Mammogram, right breast, MLO view. 56-year-old patient.
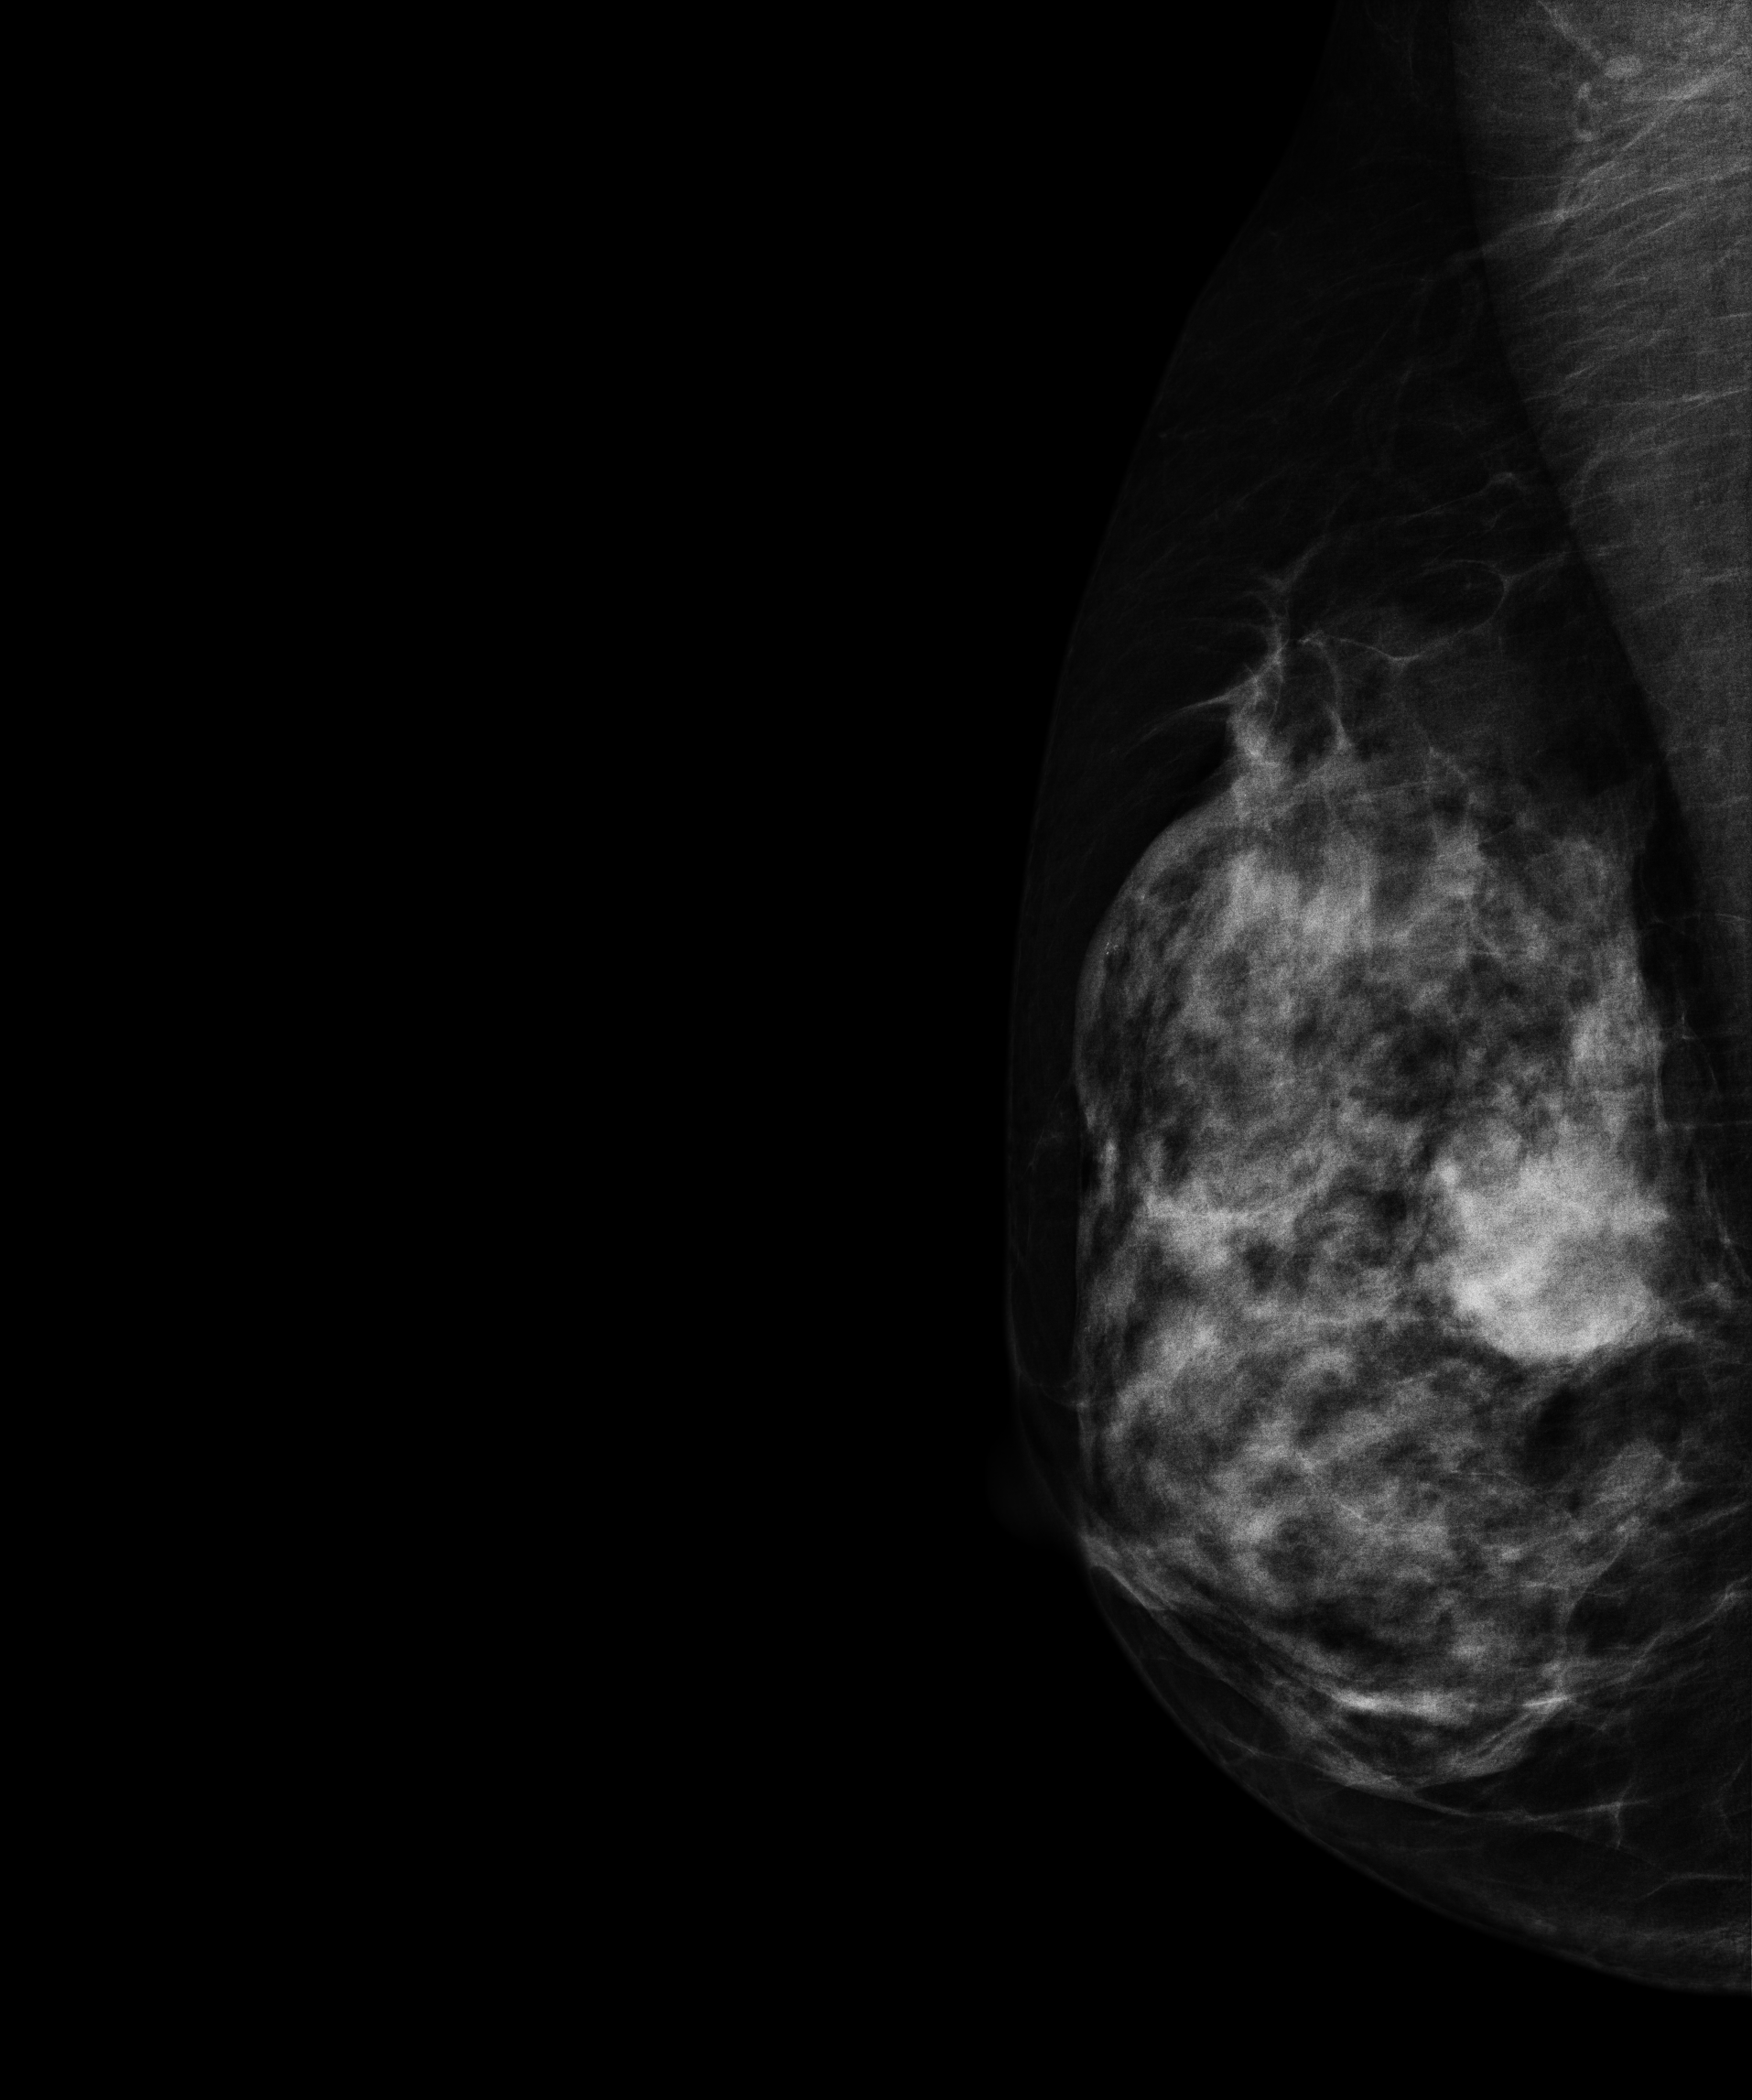
This breast has a mass, biopsy-confirmed malignant.